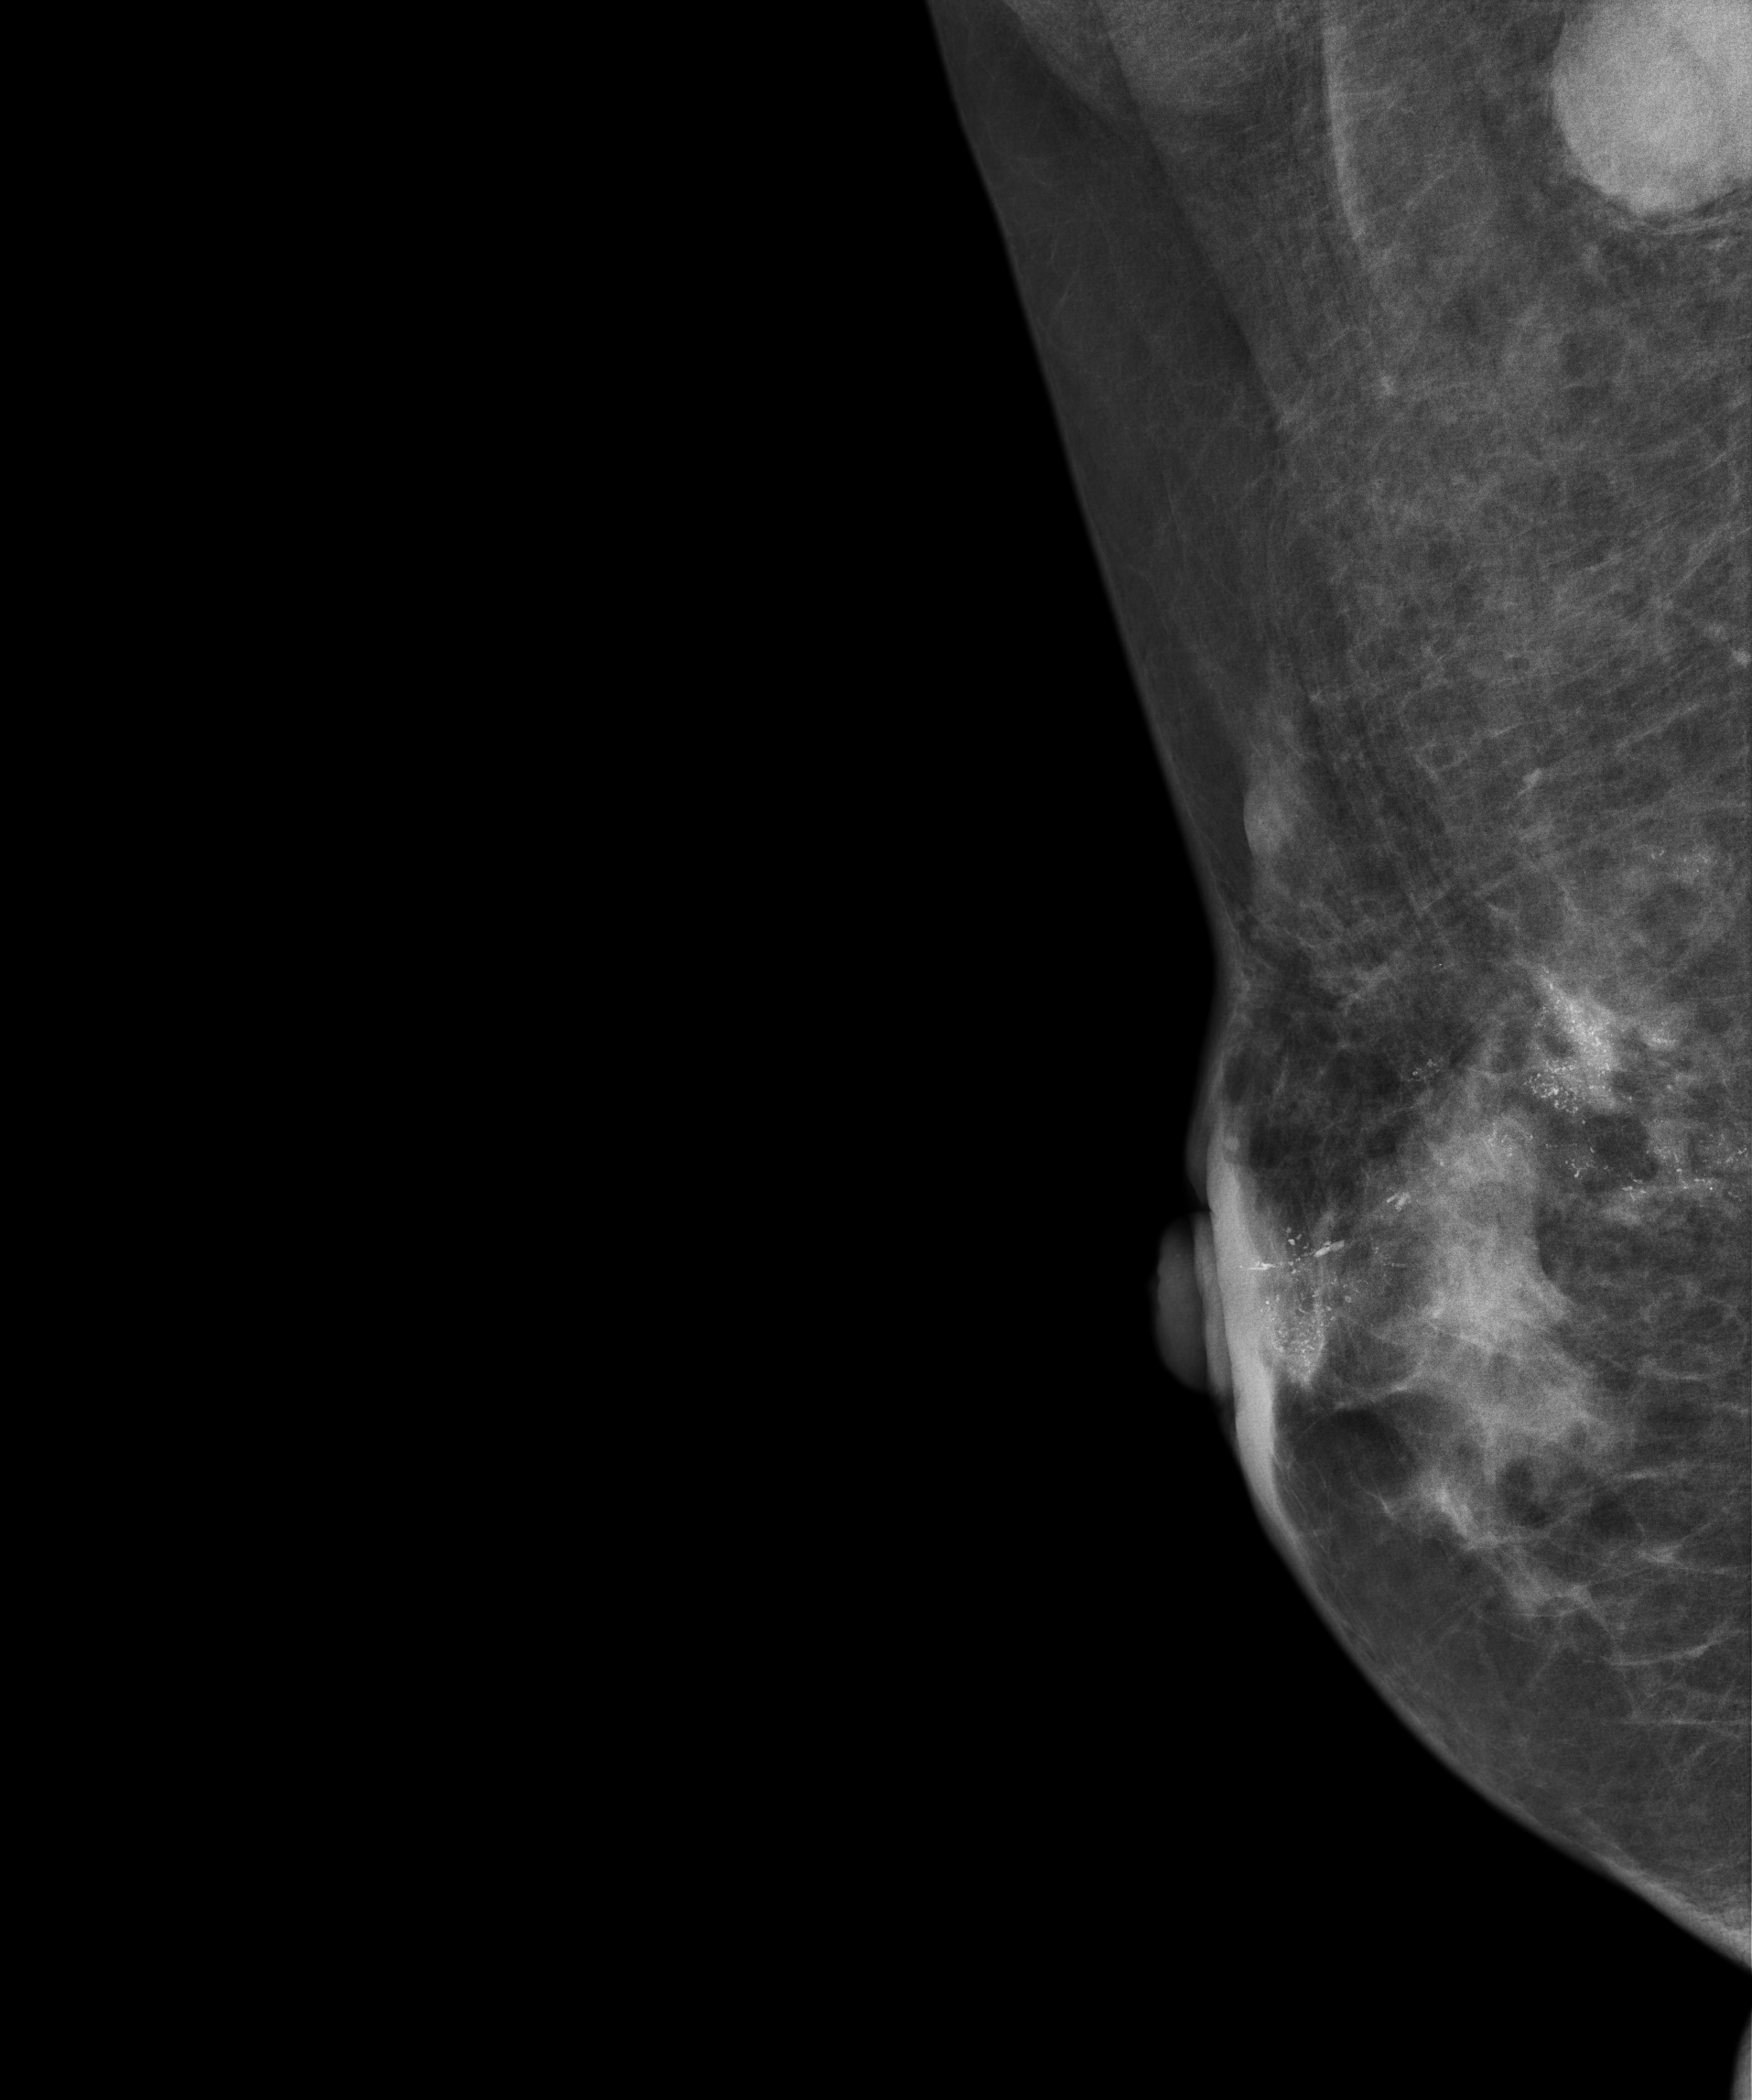
Mammogram, right breast, MLO view. 47-year-old patient.
This breast has calcifications, biopsy-proven malignant. Molecular subtype: luminal B.